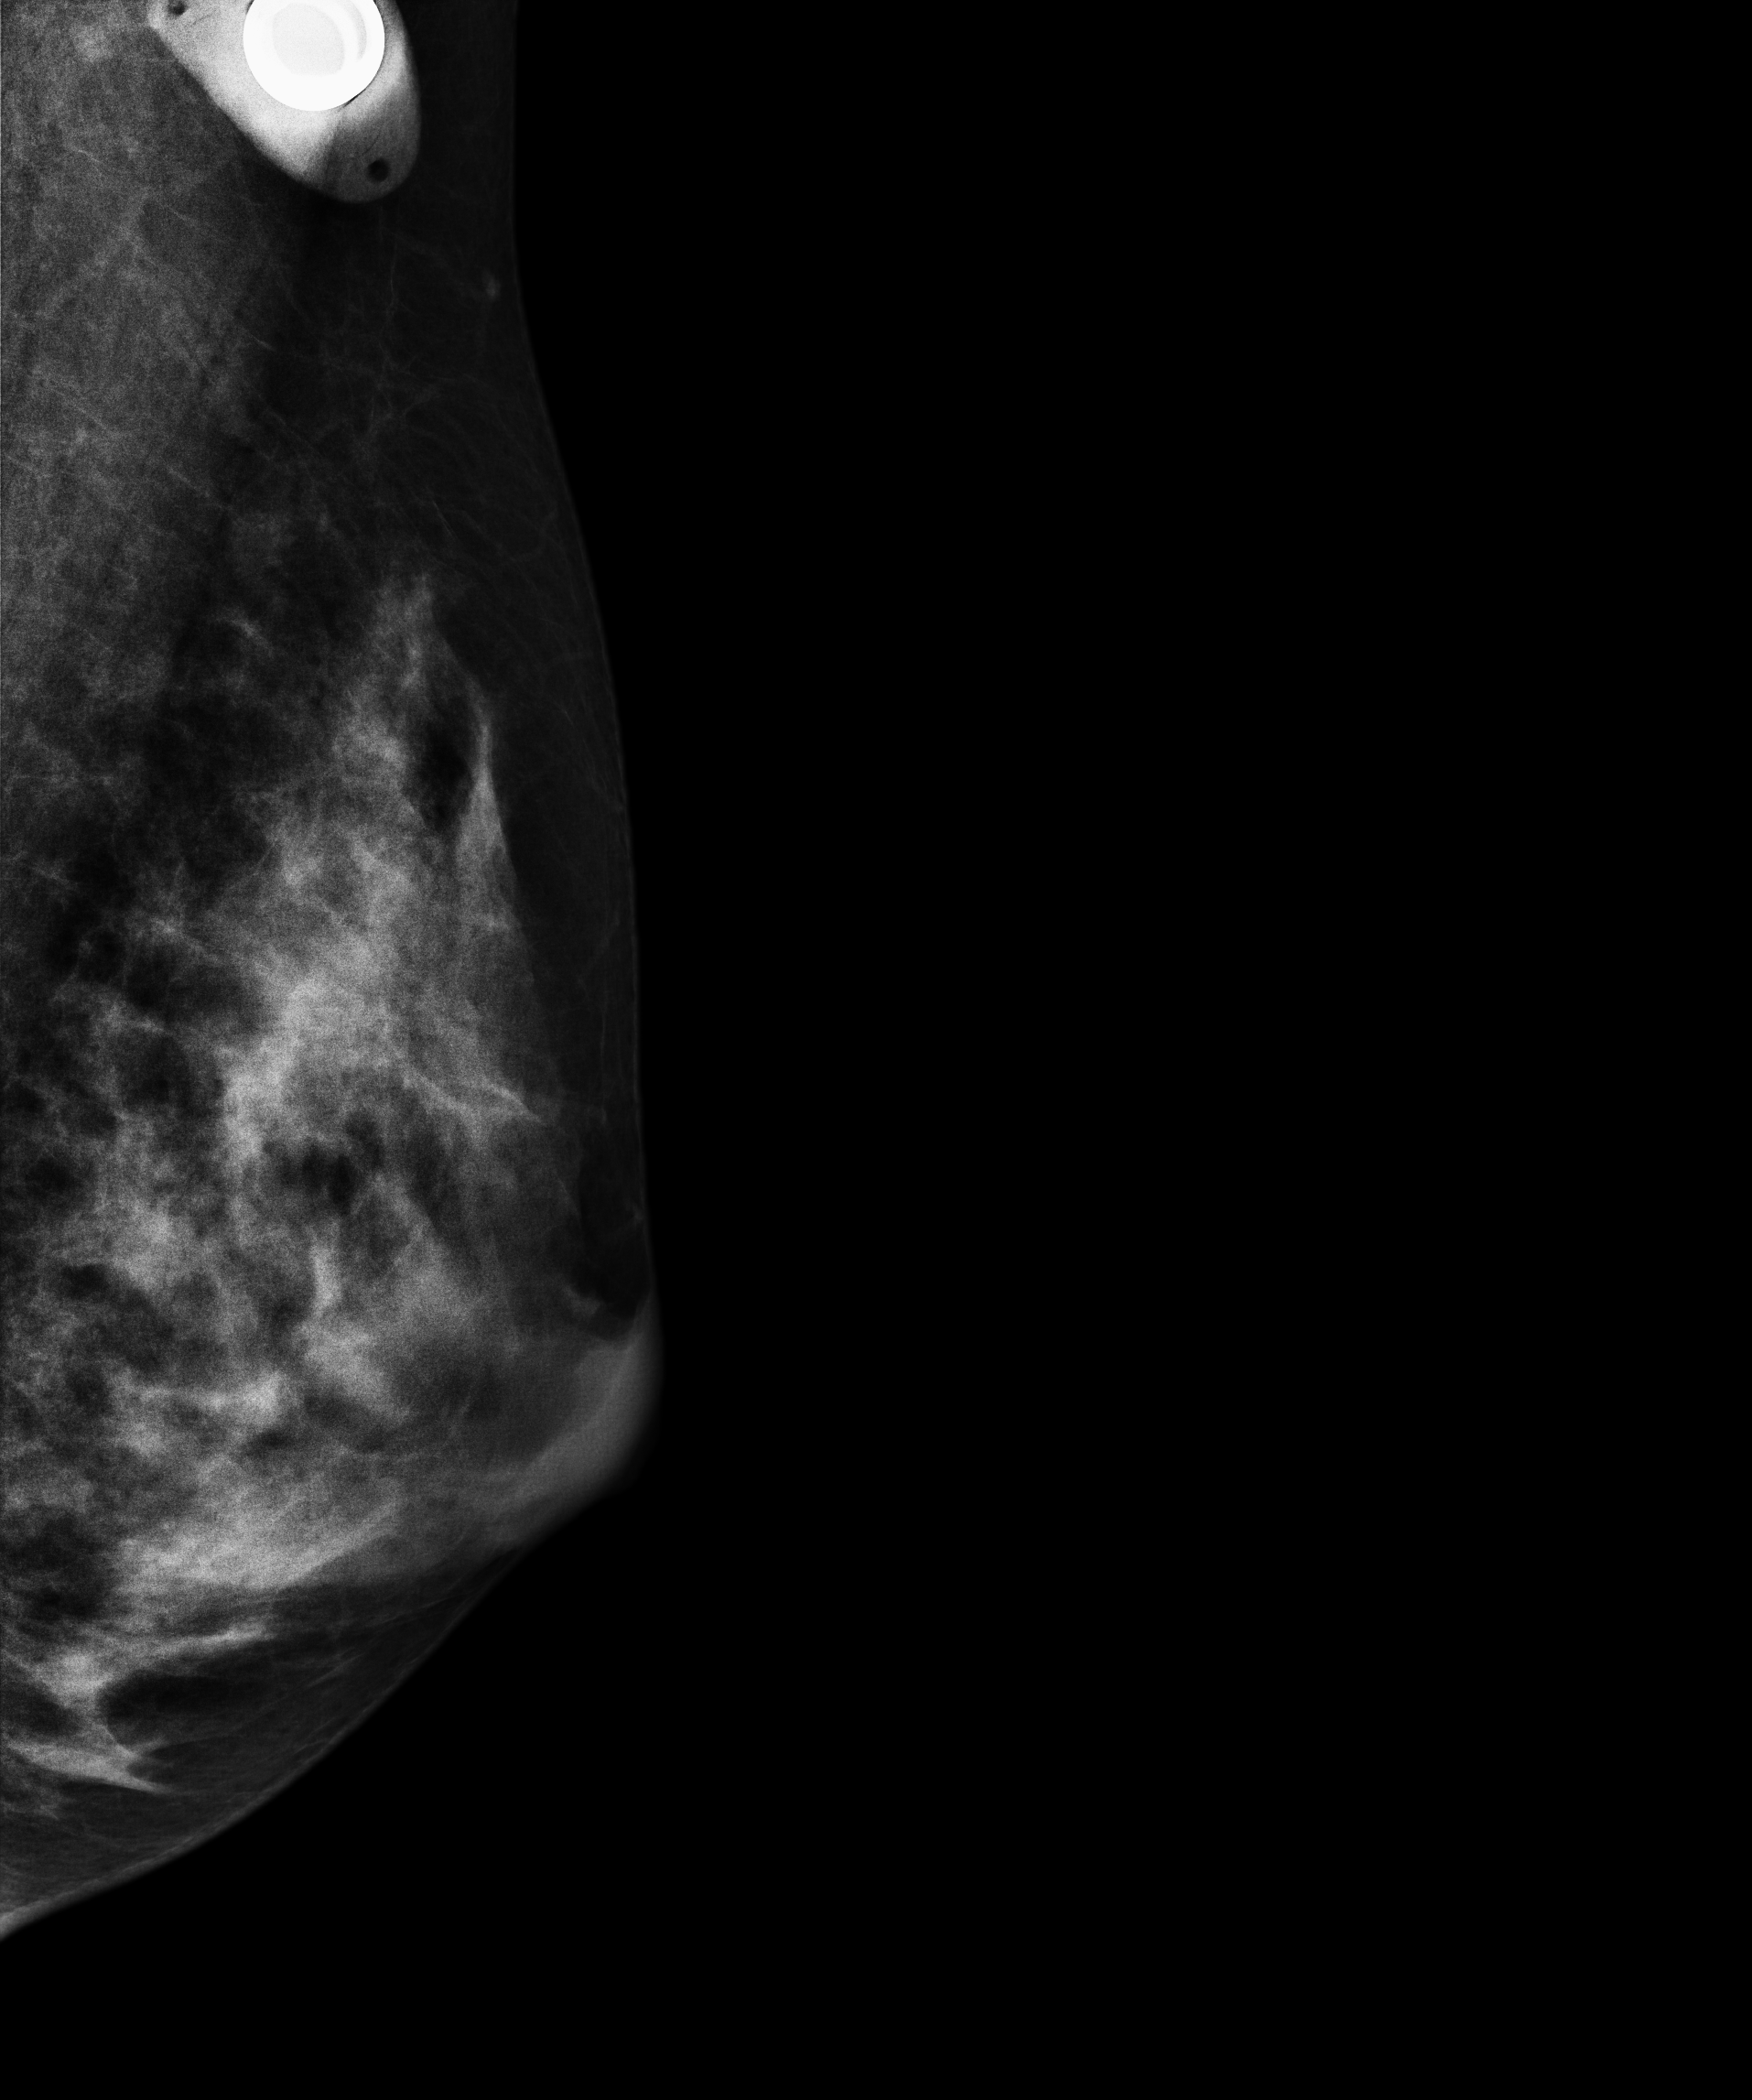
Digital mammography. Left breast, medio-lateral oblique projection. Patient age 25.
Contralateral breast — no documented abnormality on this side.